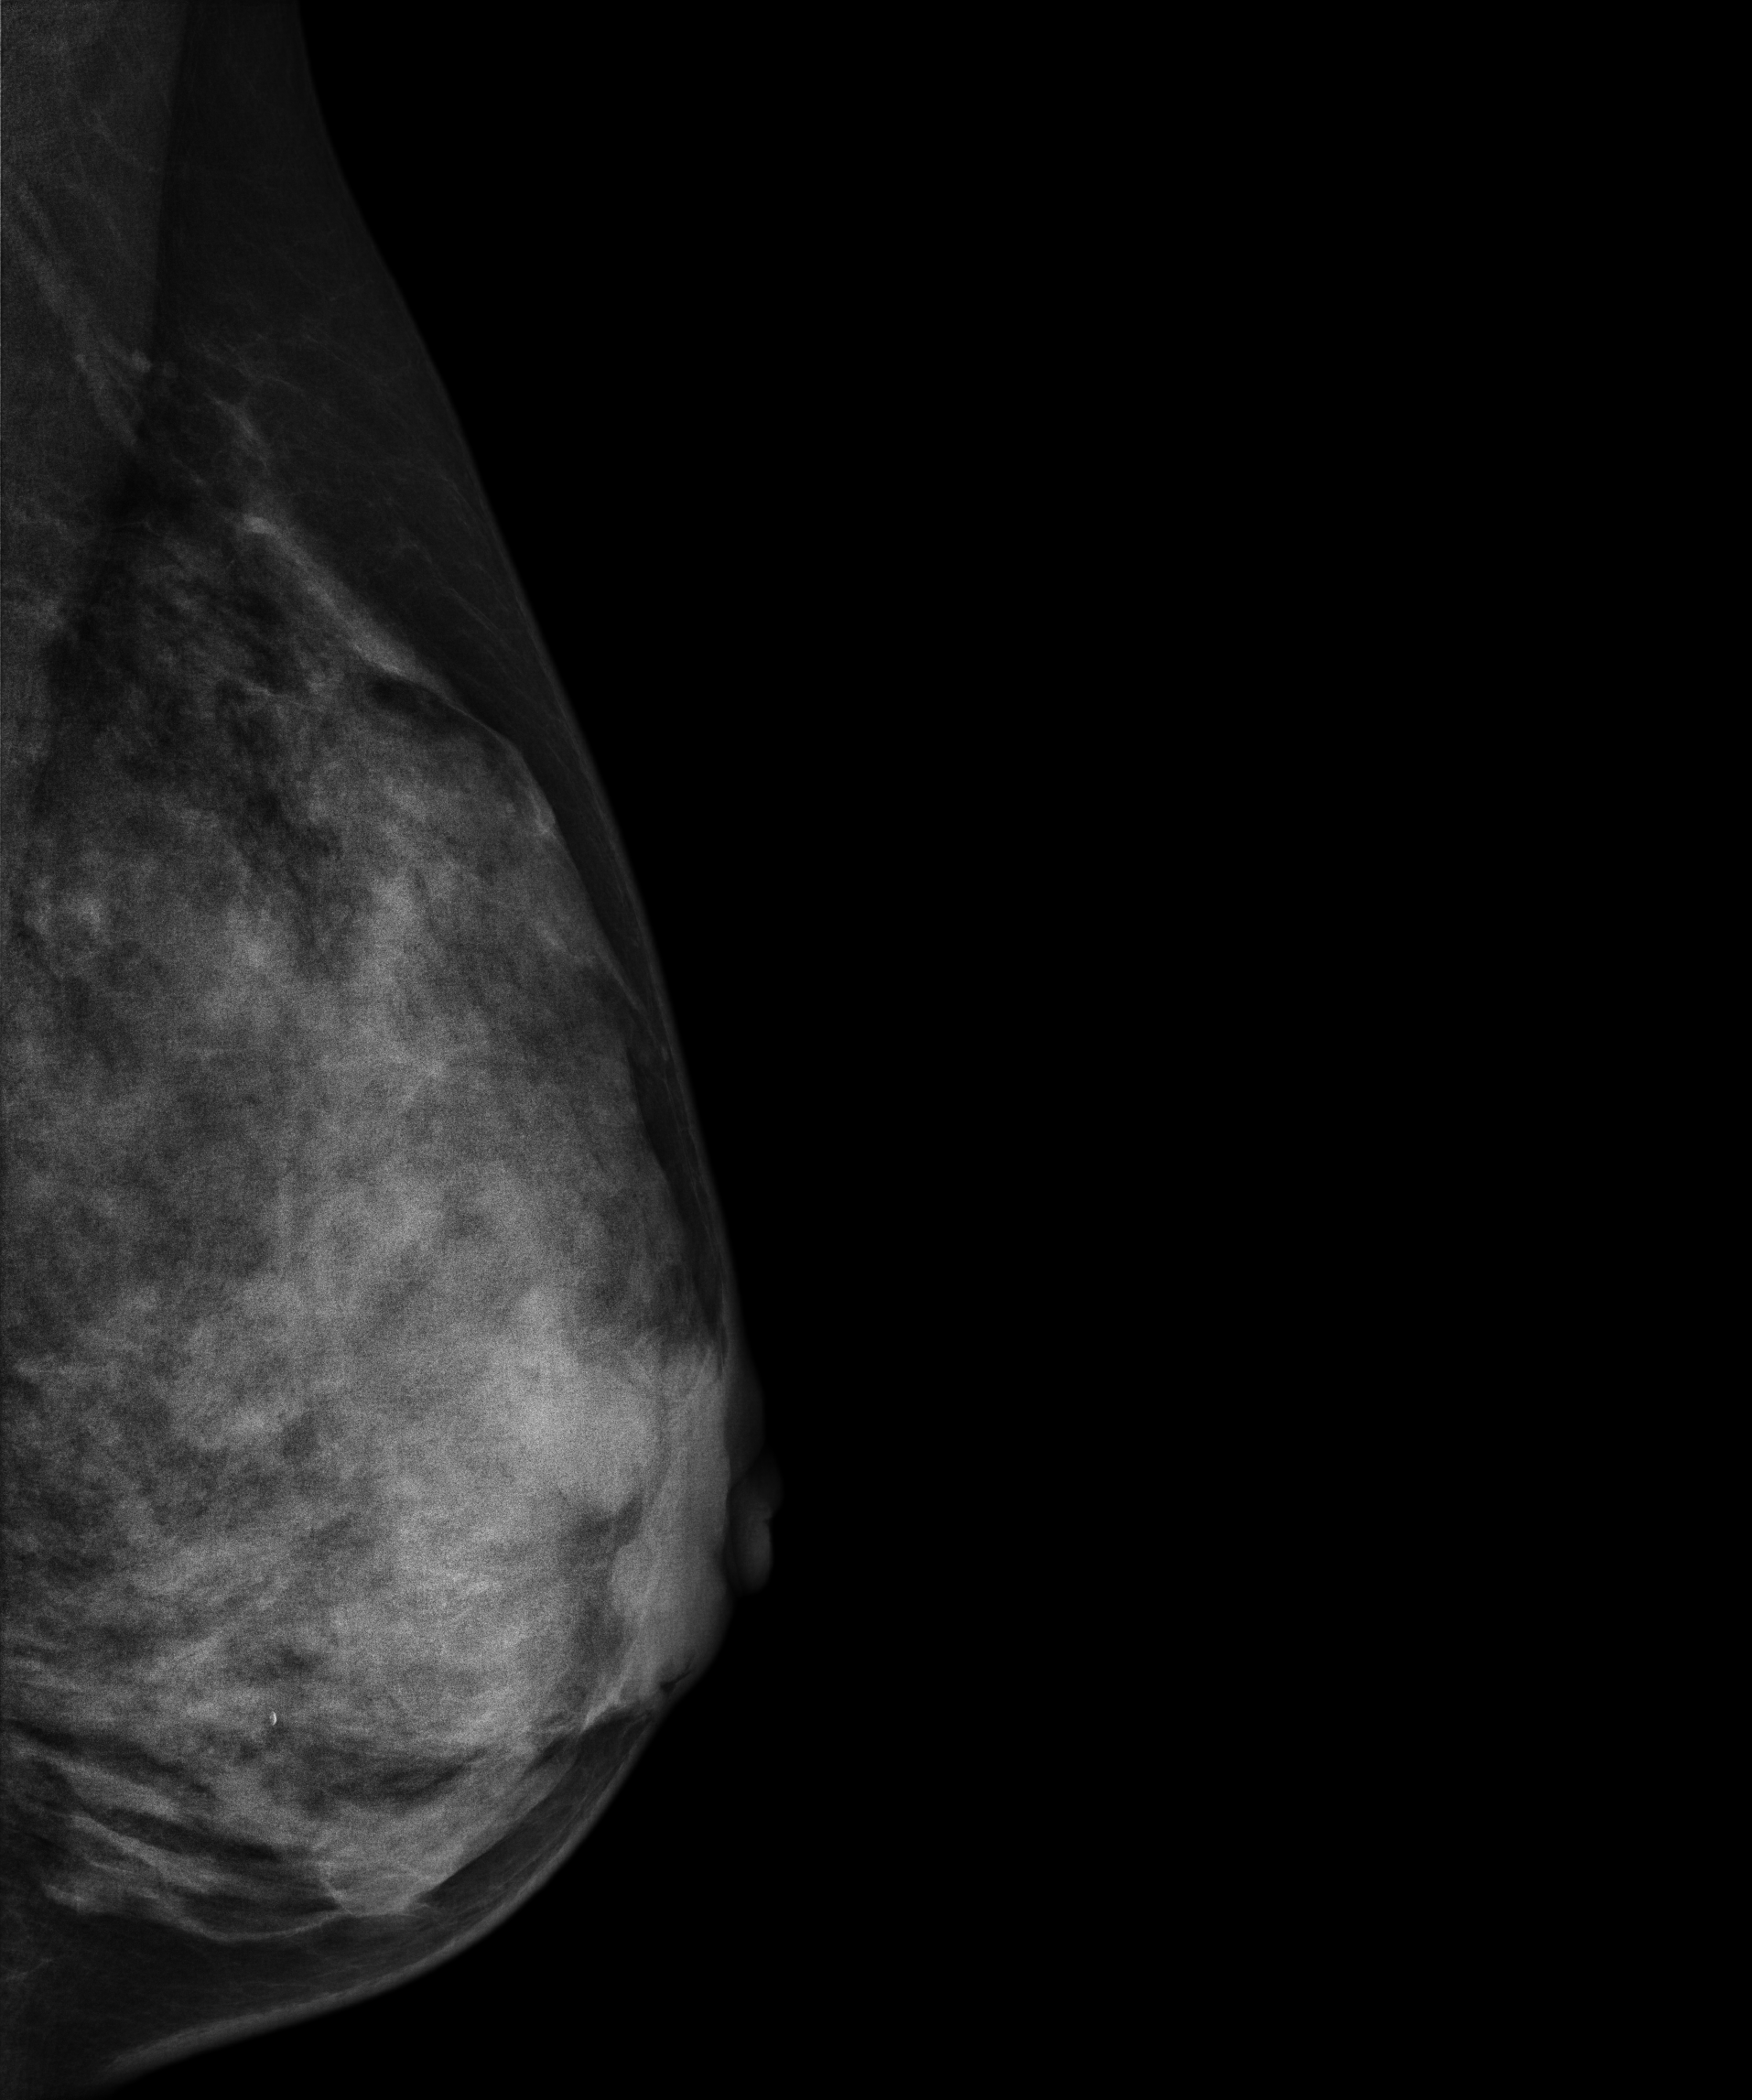
Medio-lateral oblique mammogram of the left breast. 50-year-old patient.
This breast has a mass, biopsy-confirmed malignant.